Mammogram — left cranio-caudal. 46-year-old patient.
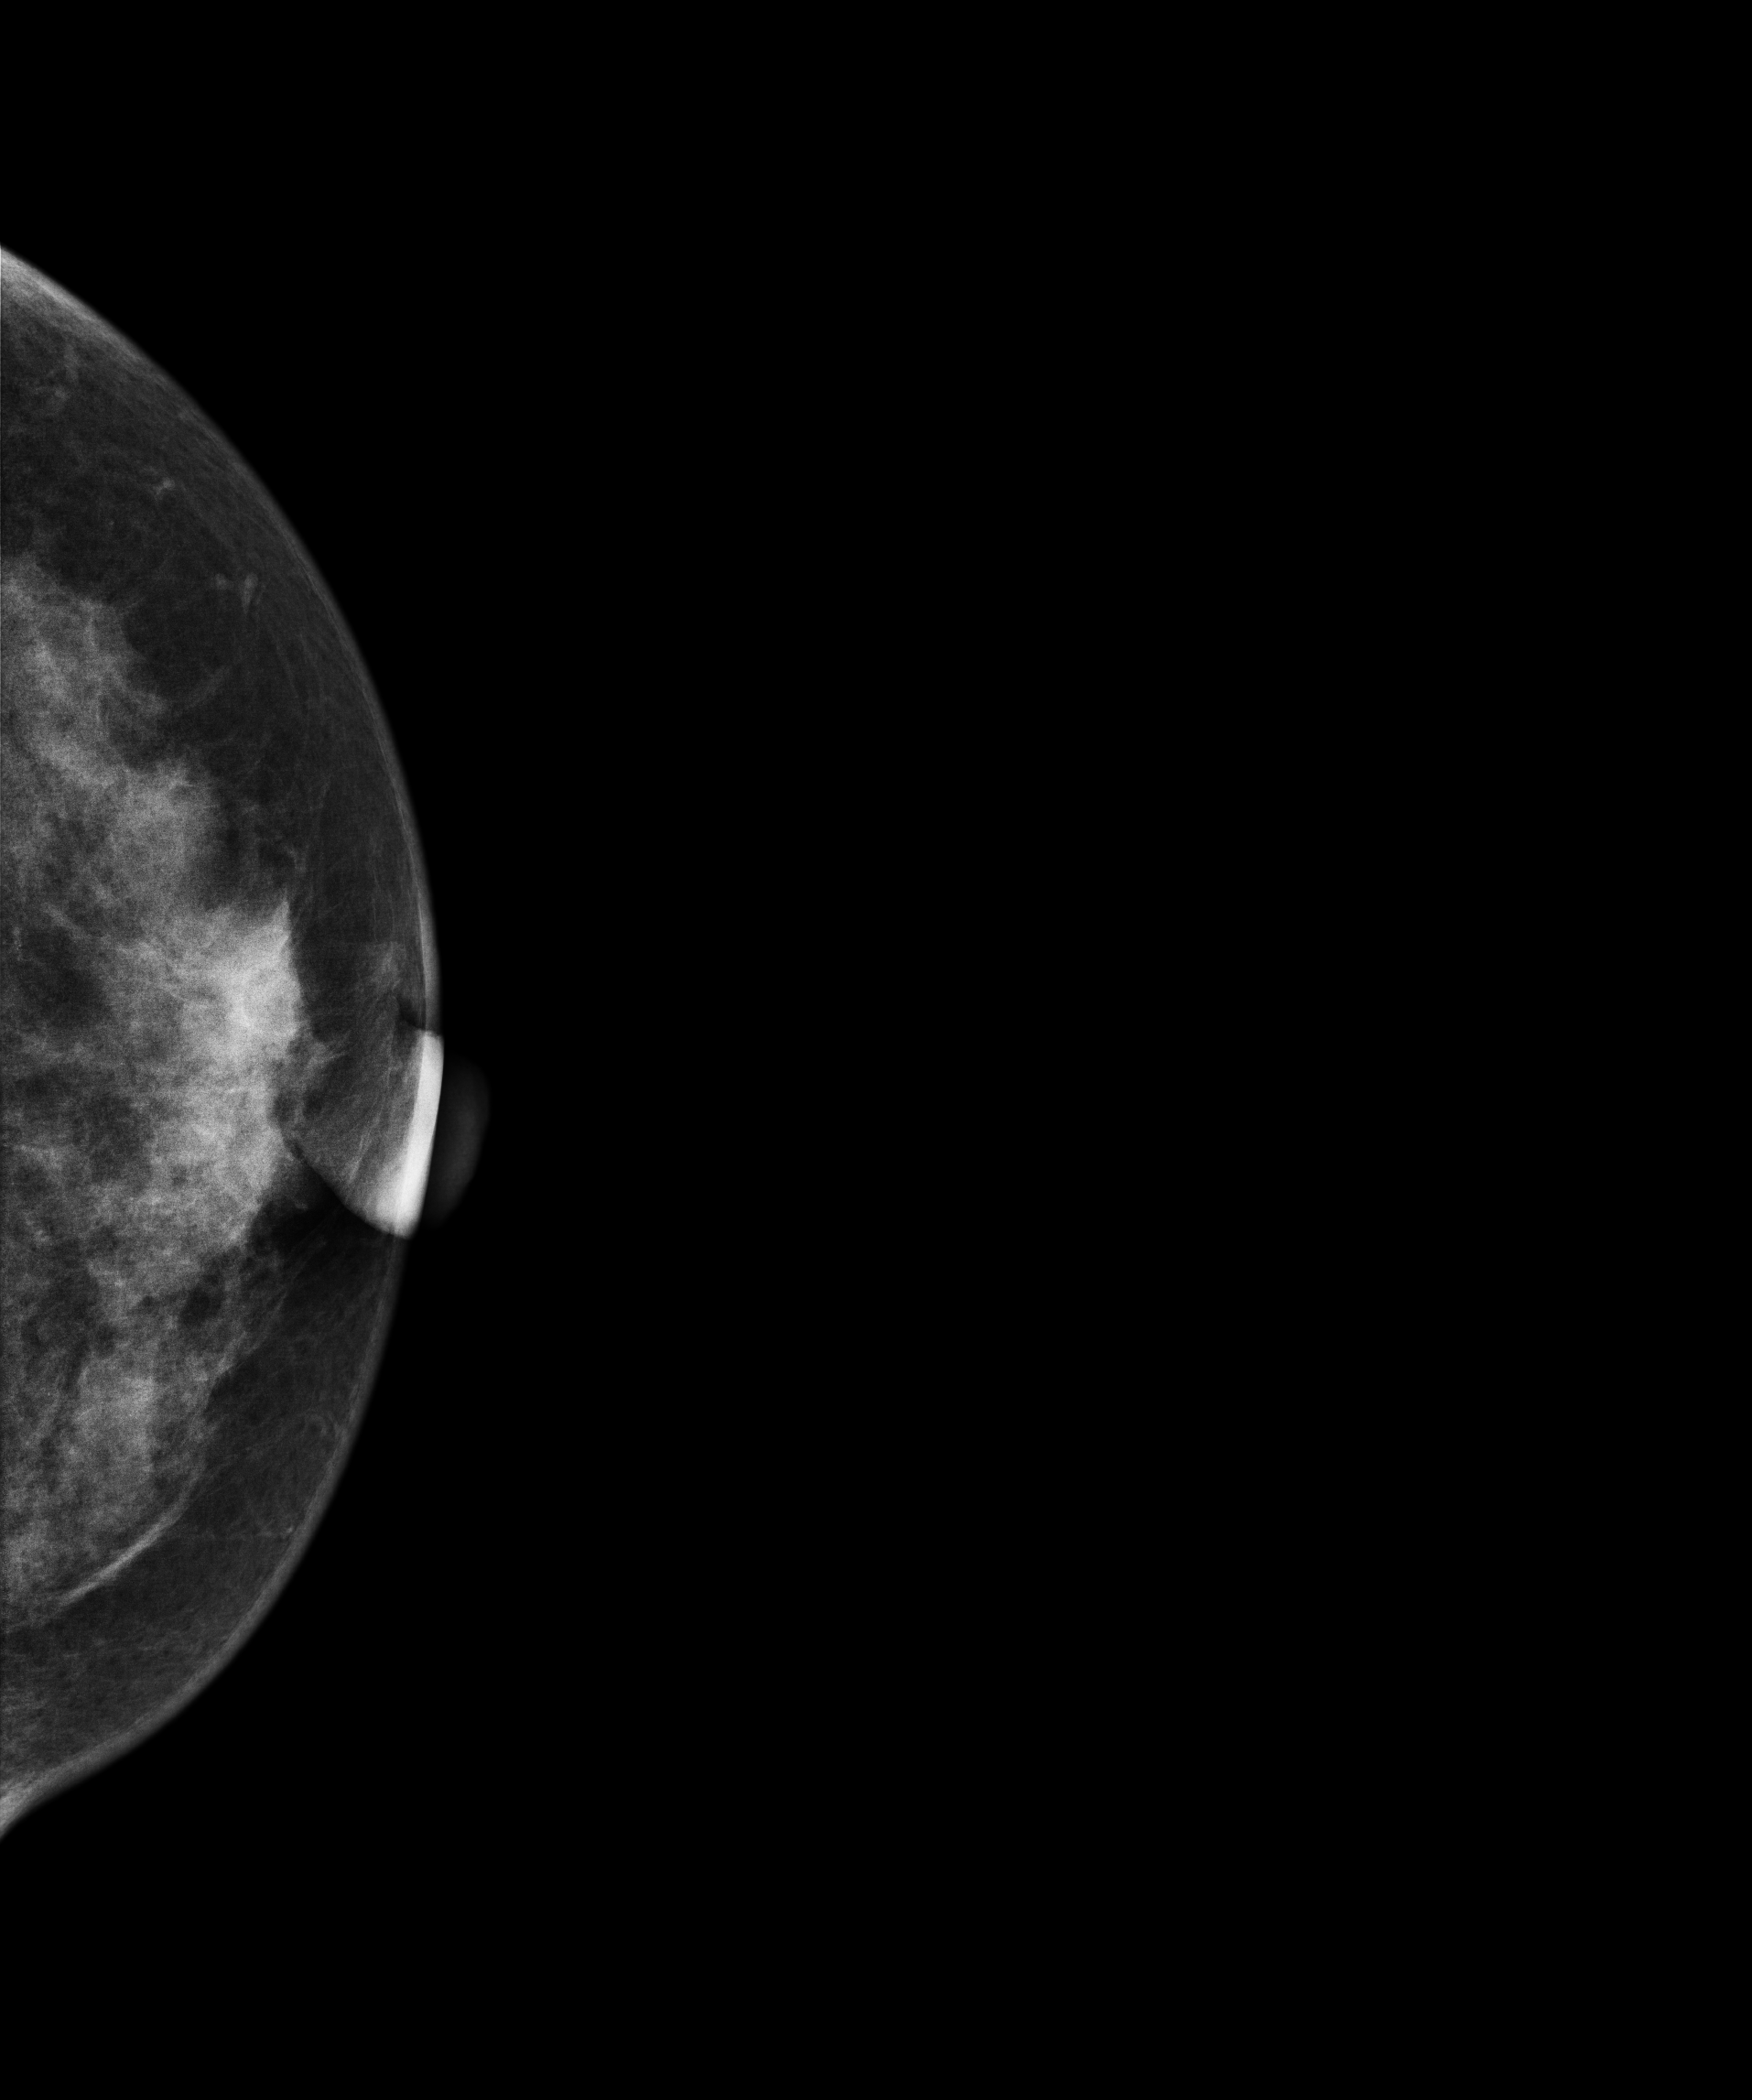
Contralateral breast — no documented abnormality on this side.